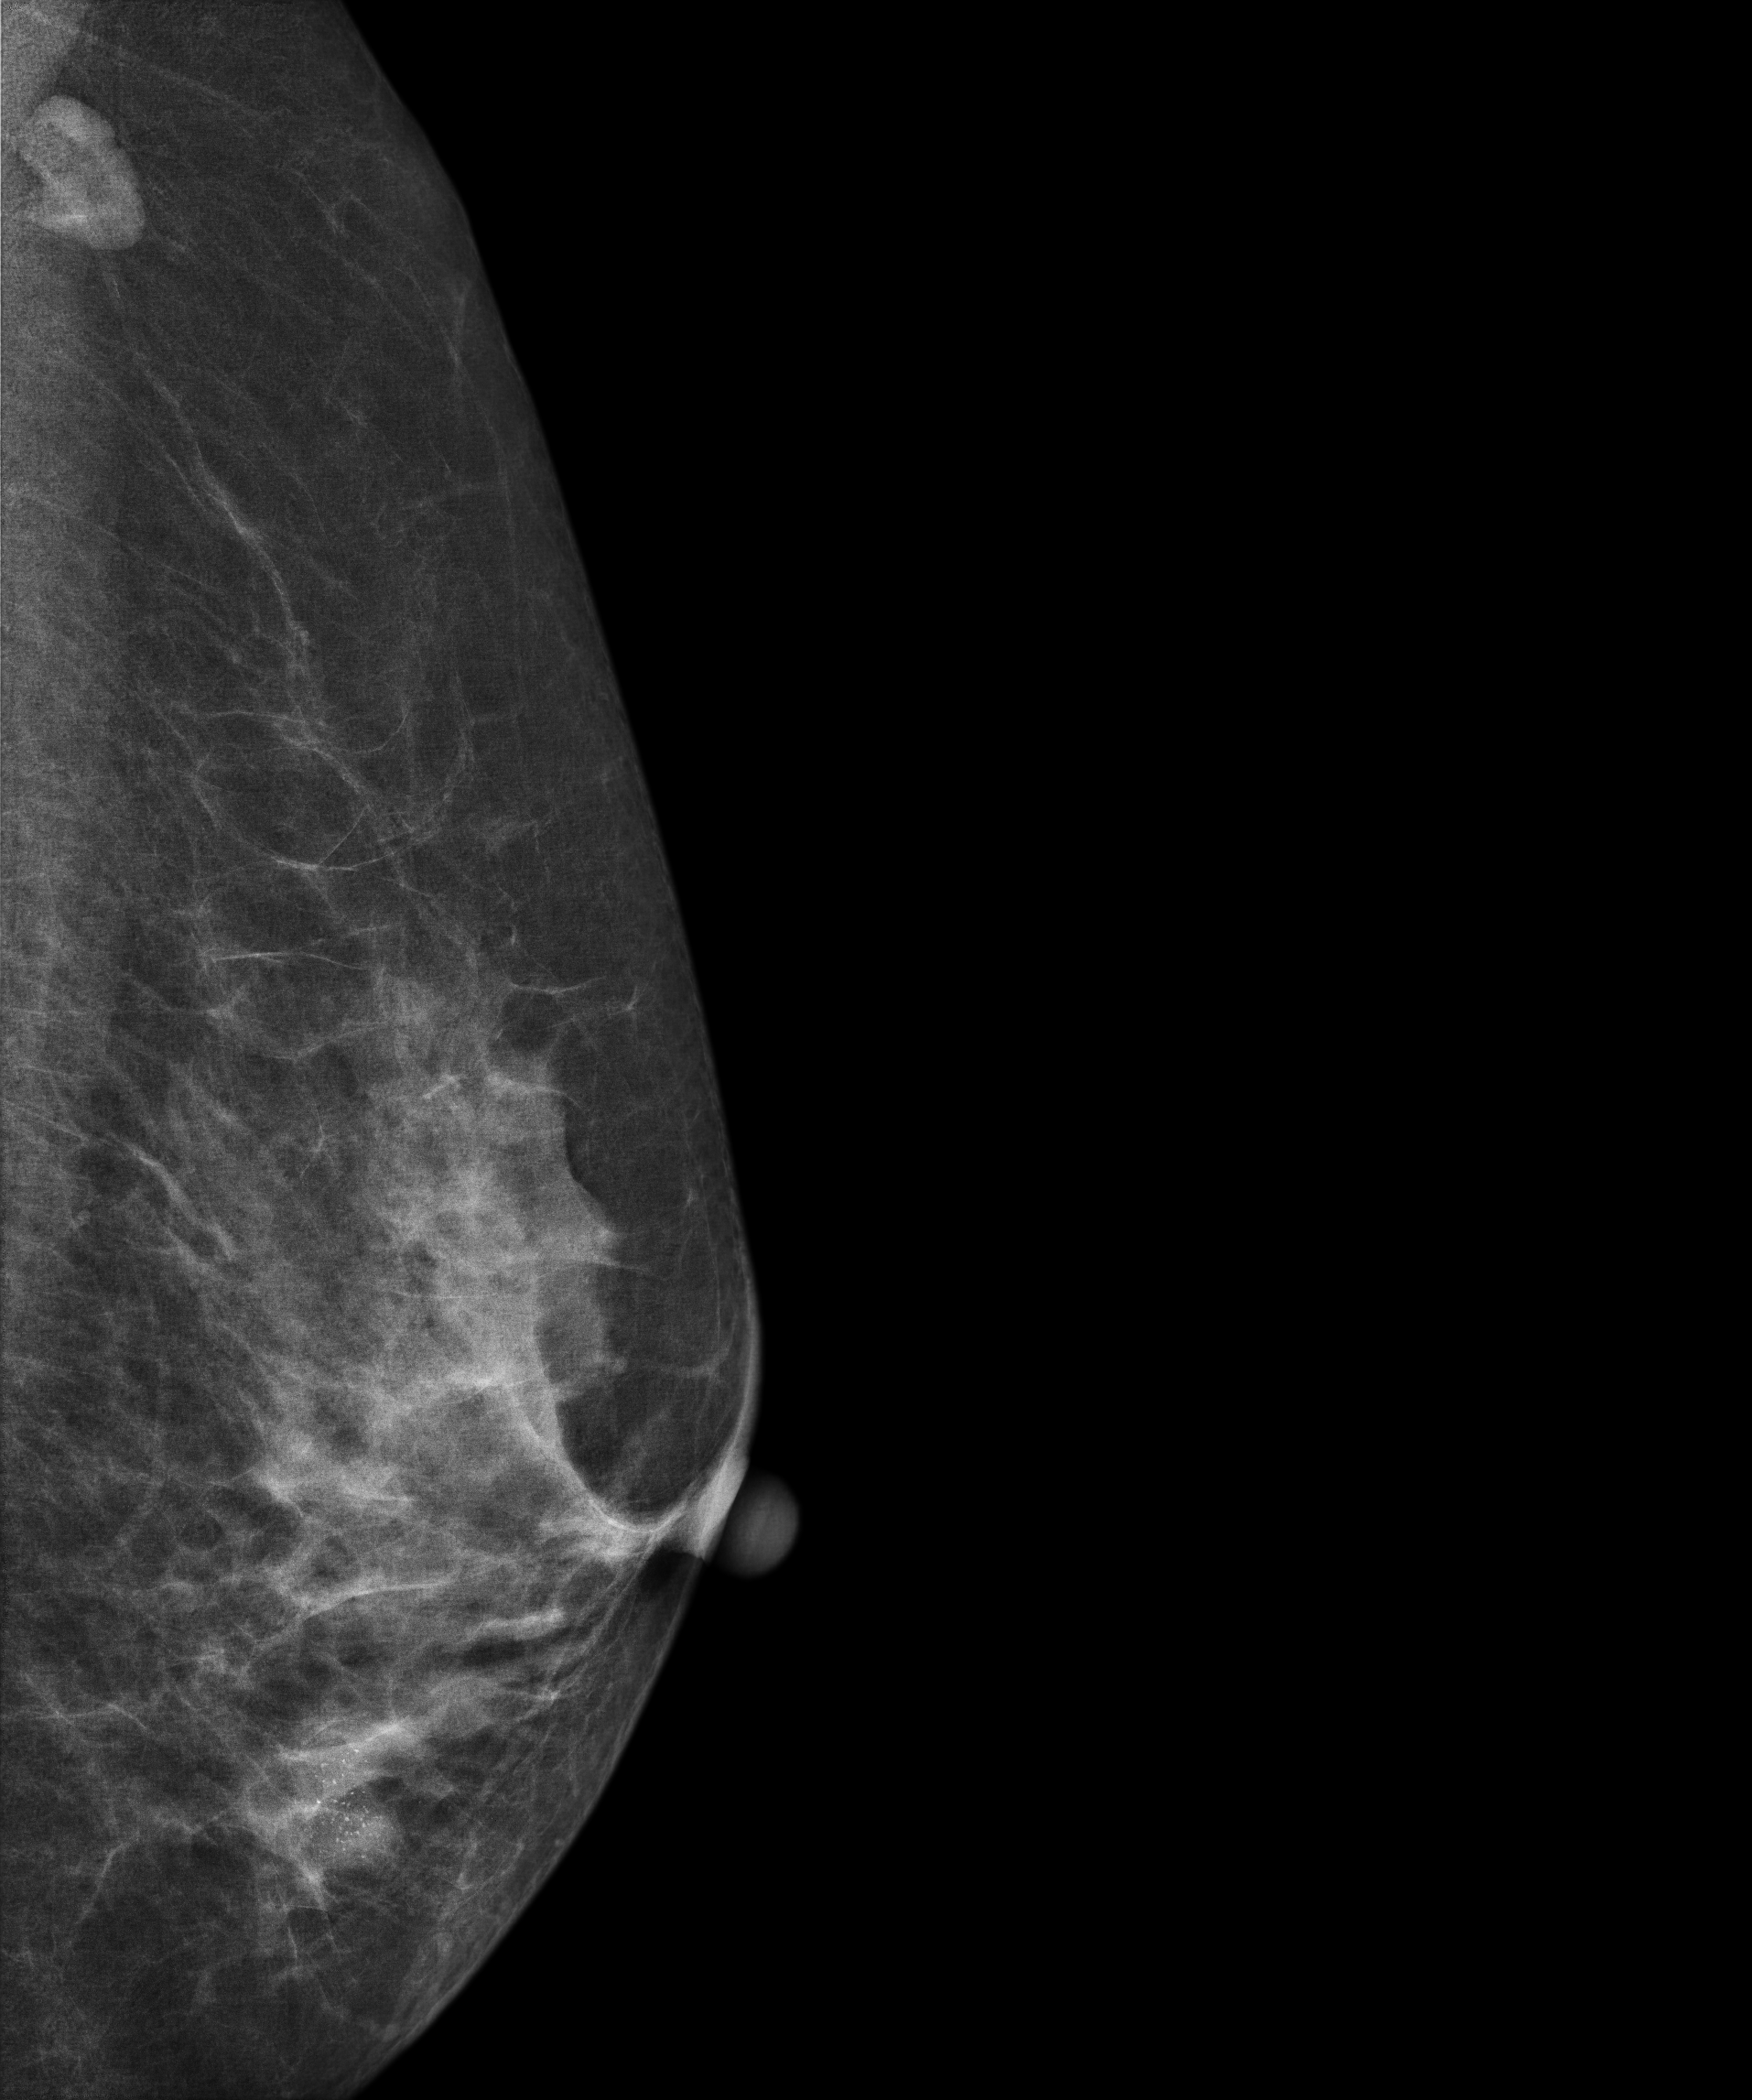
Left-breast mammogram, medio-lateral oblique. Patient age 57.
This breast has calcifications, biopsy-proven malignant.